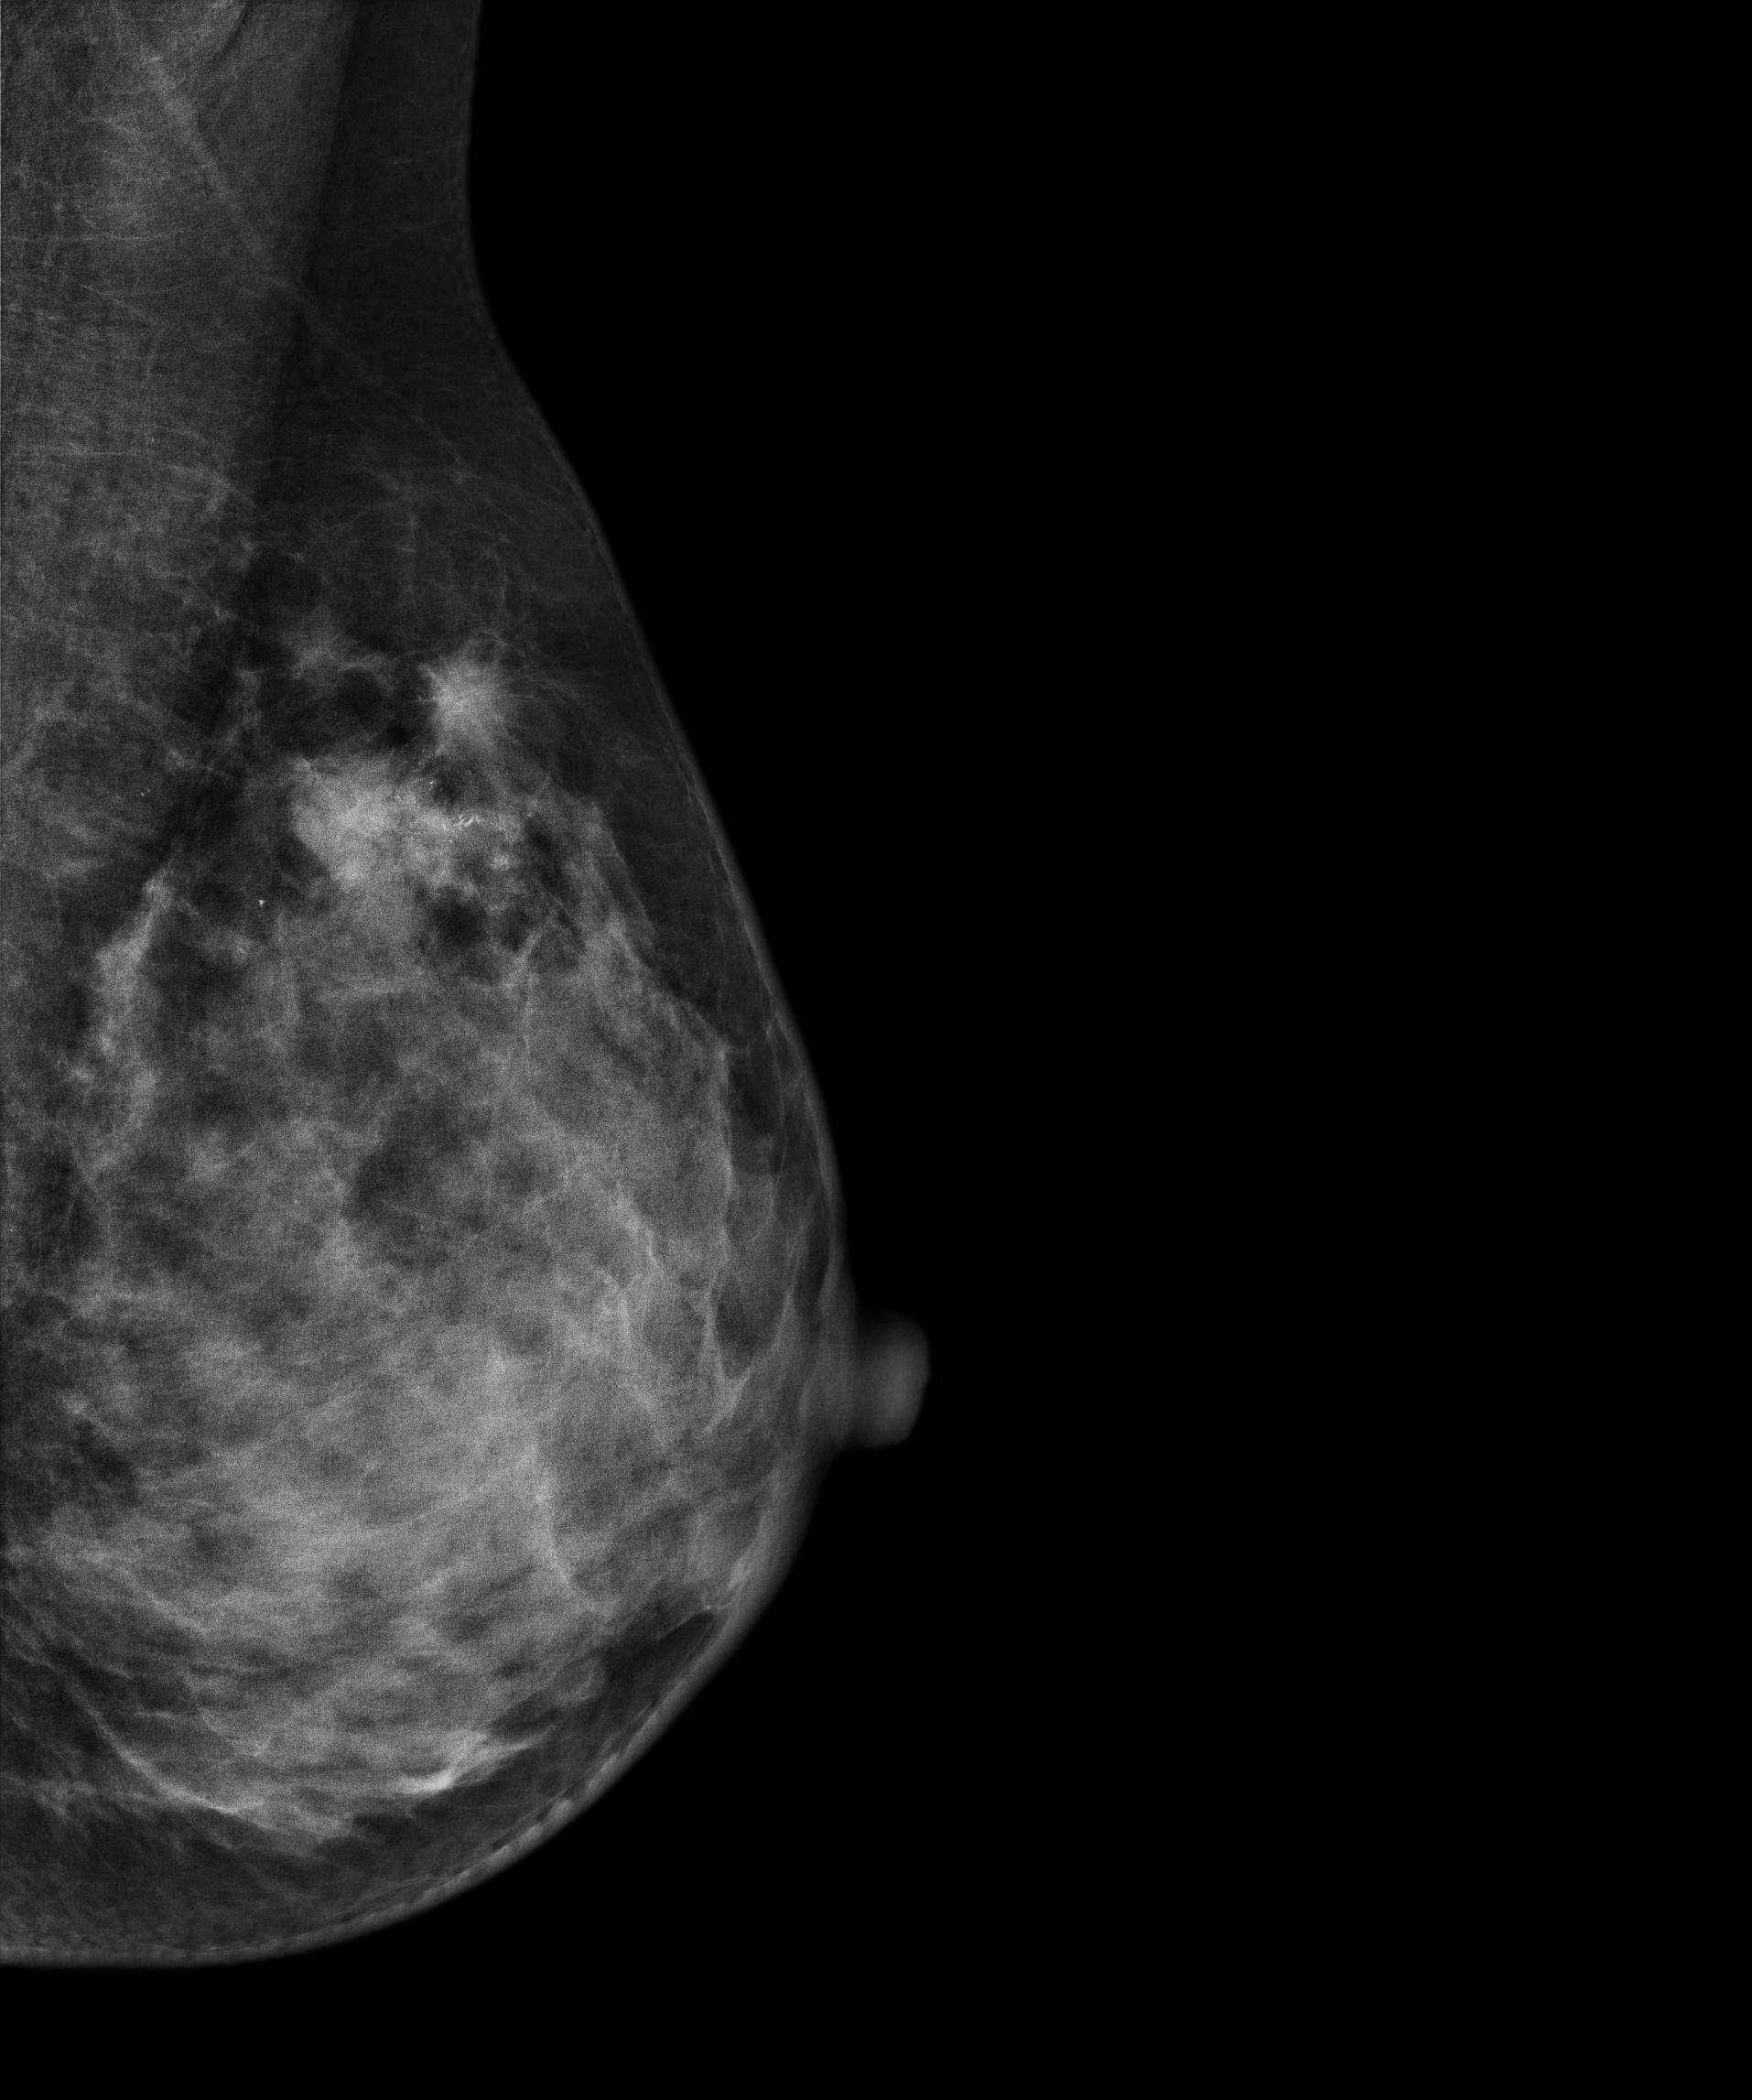
Medio-lateral oblique mammogram of the left breast. Patient age 35.
This breast has a mass and calcifications, biopsy-proven malignant. Molecular subtype: luminal B.